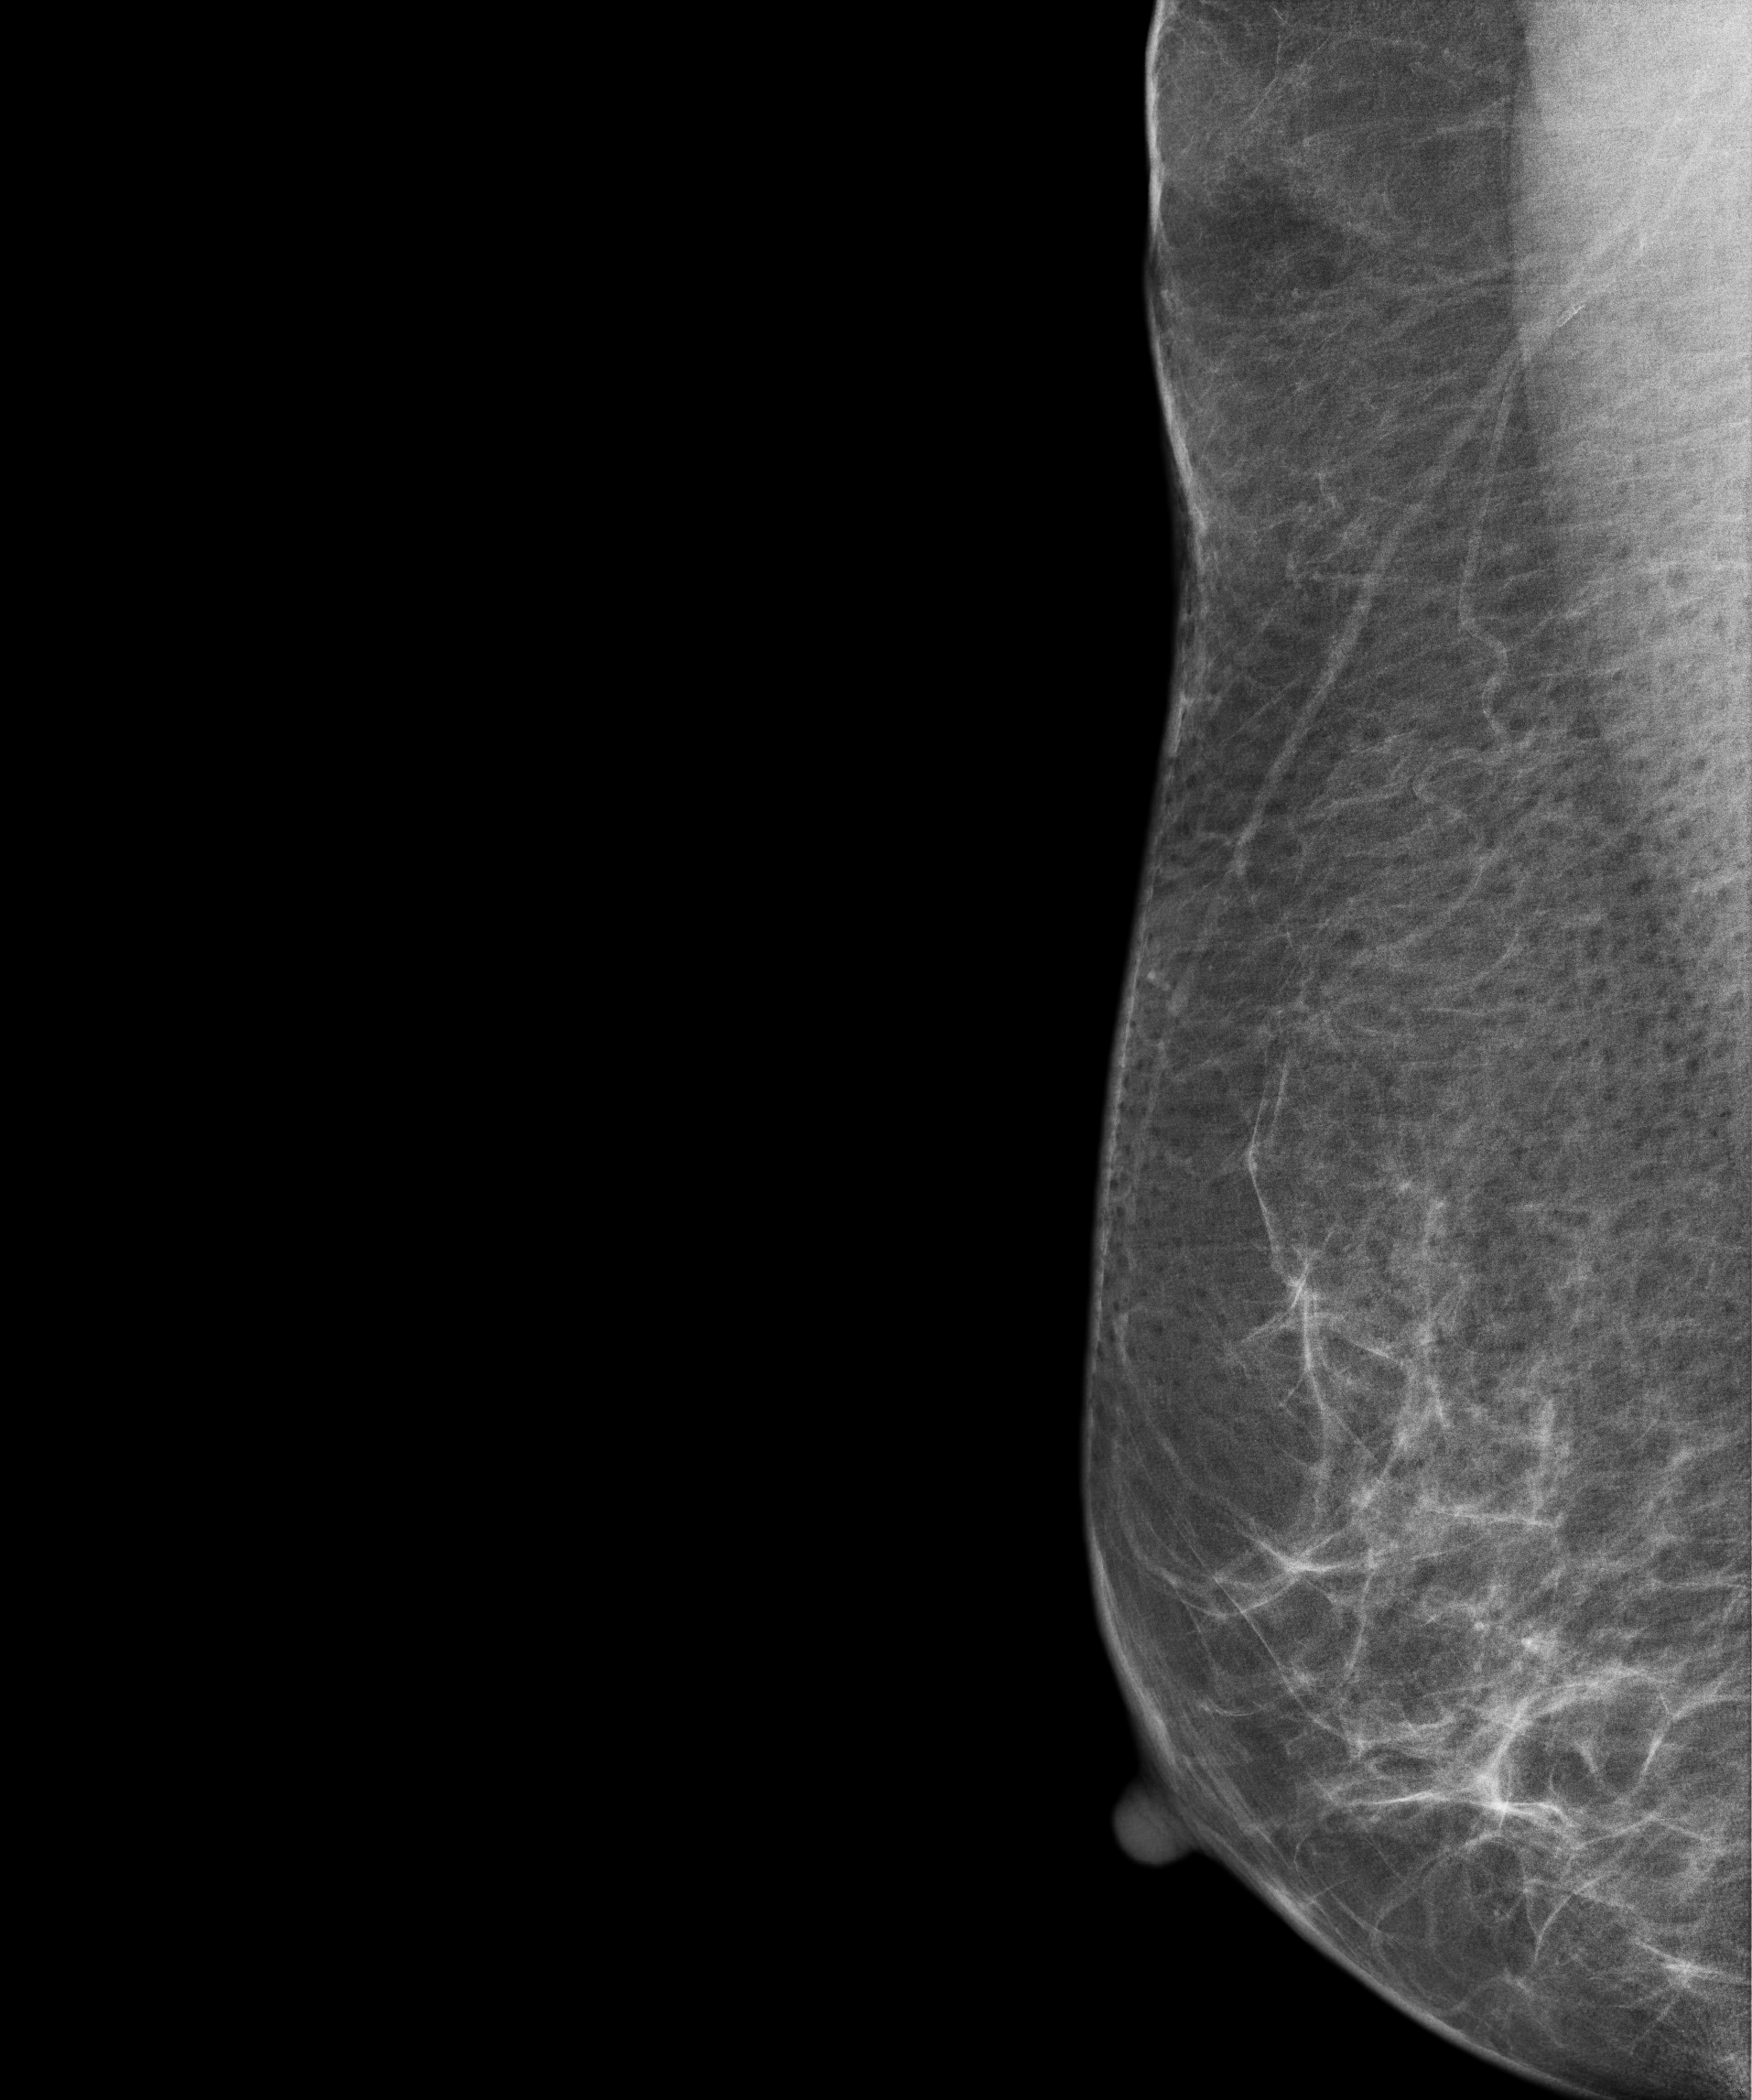
Mammogram — right MLO. Patient age 64.
Contralateral breast — no documented abnormality on this side.